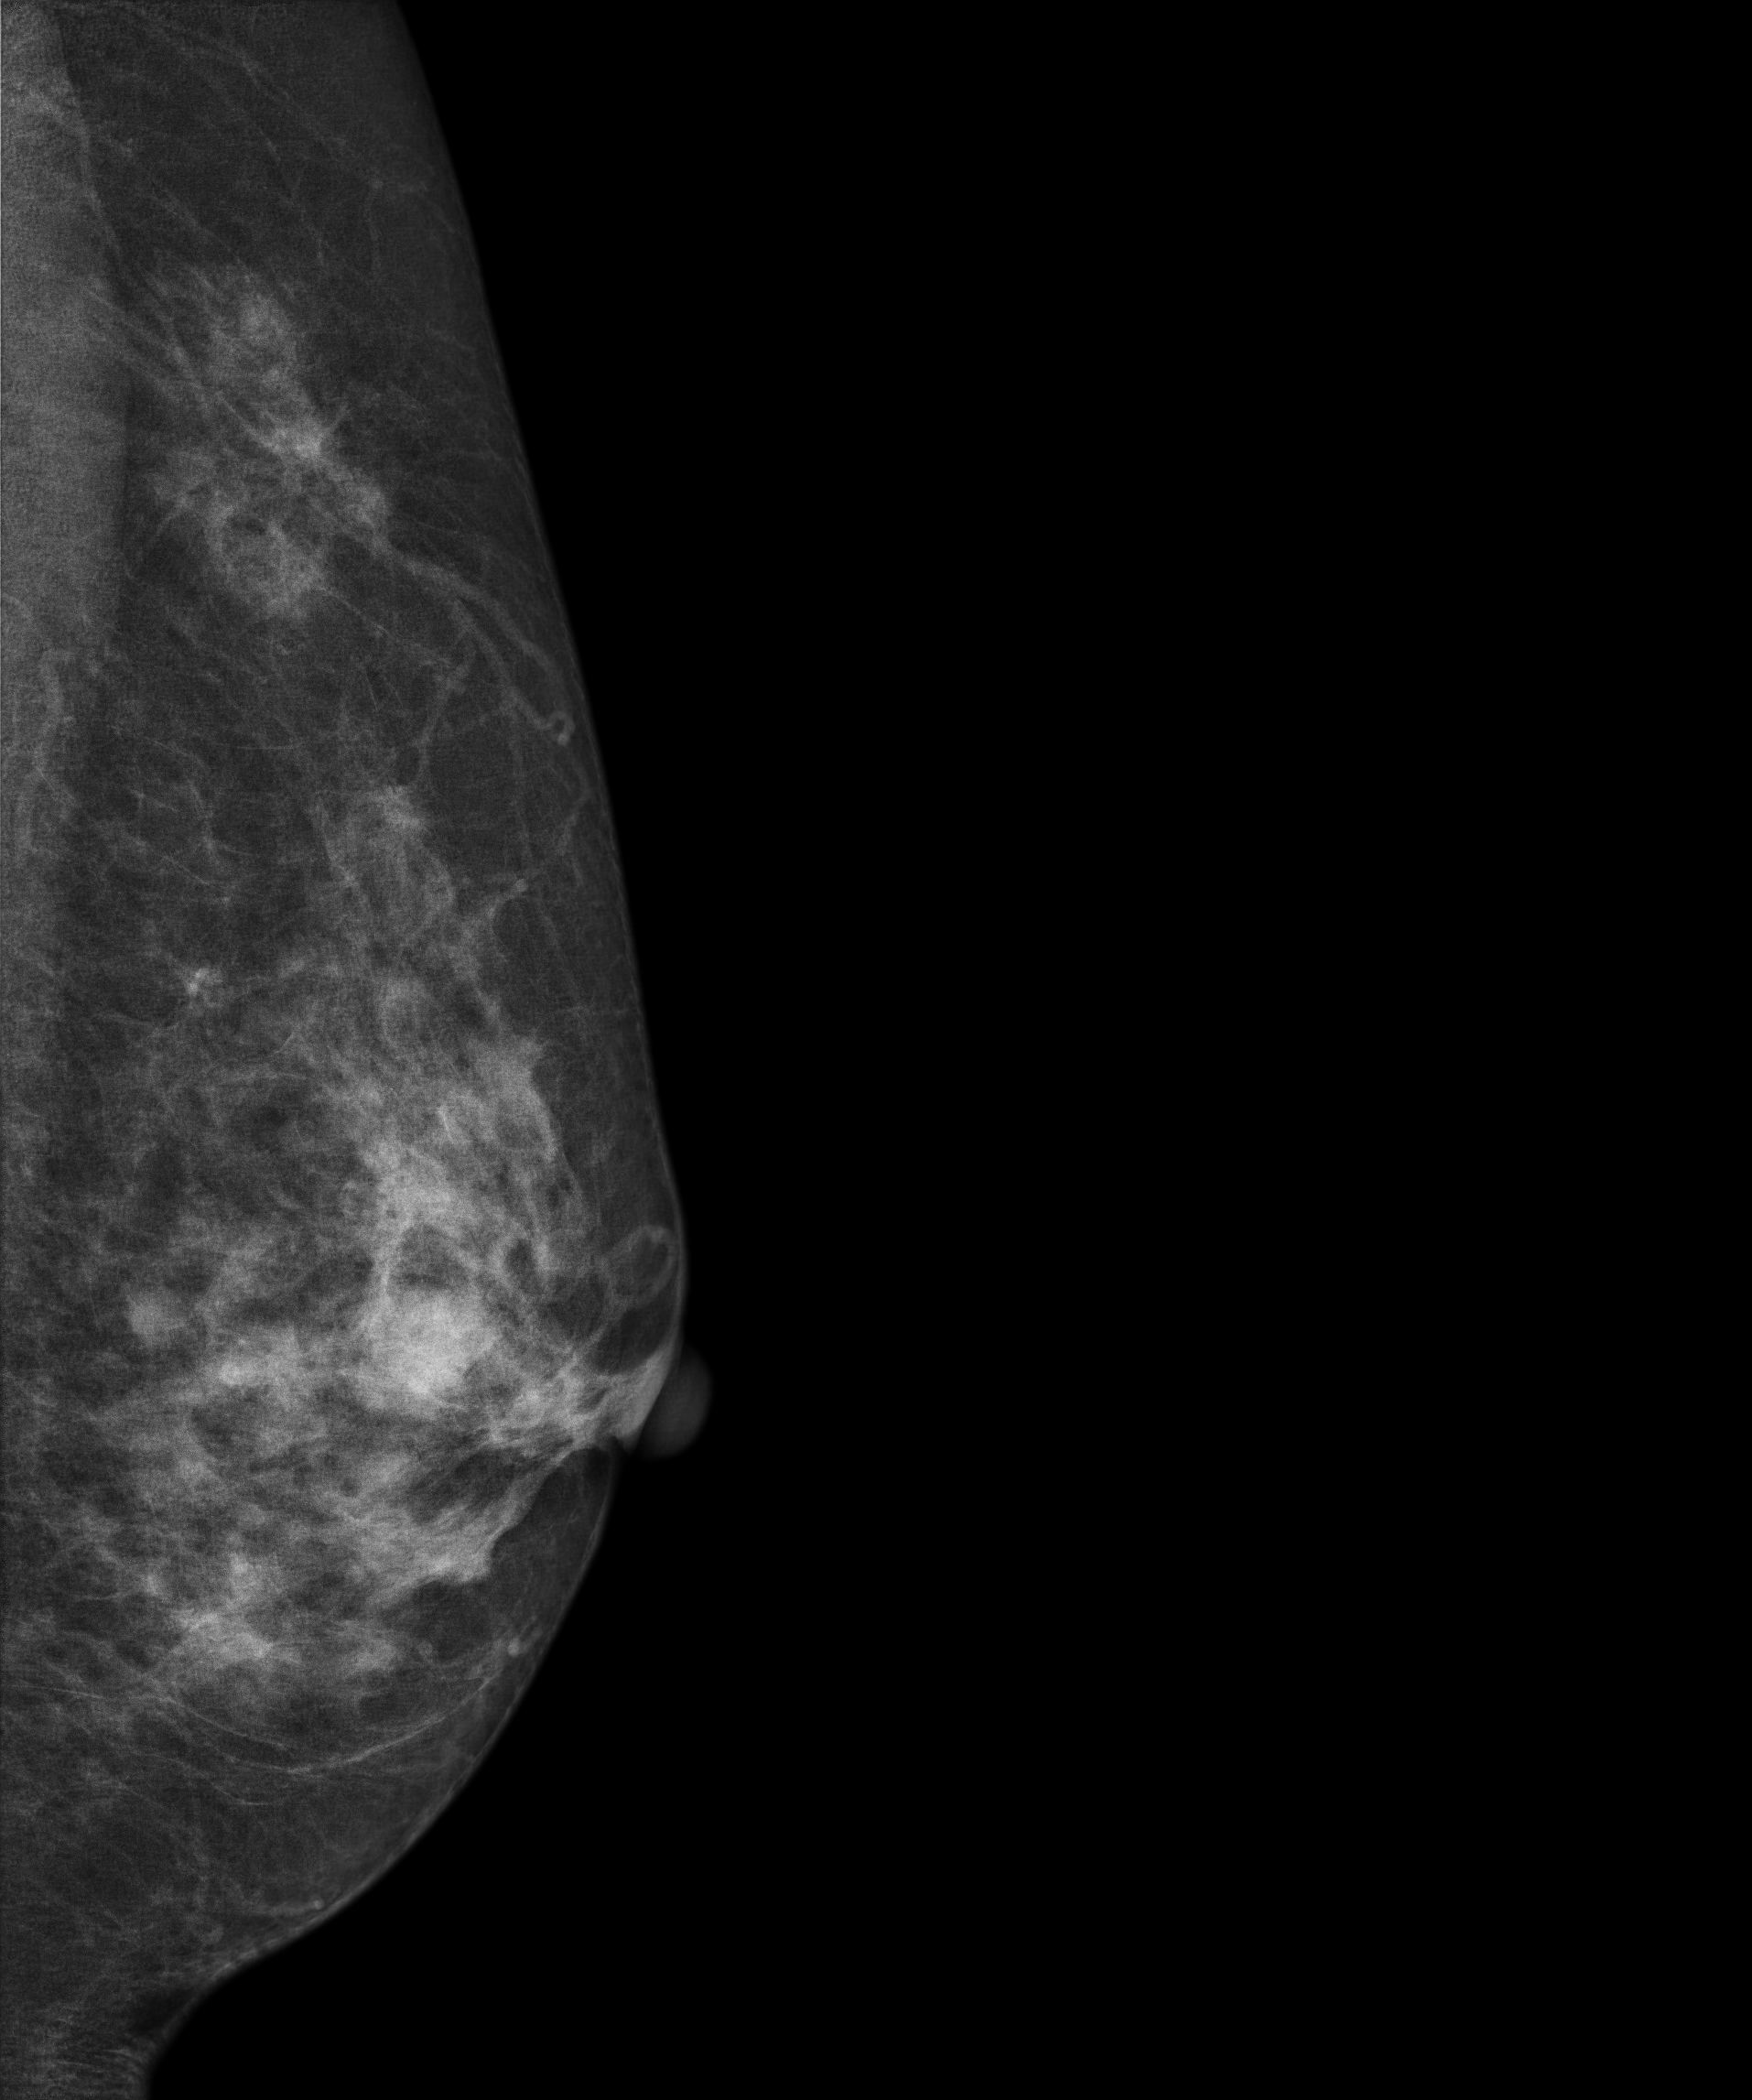
Mammogram, left breast, MLO view. 59-year-old patient.
This breast has a mass, biopsy-proven malignant. Molecular subtype: luminal B.